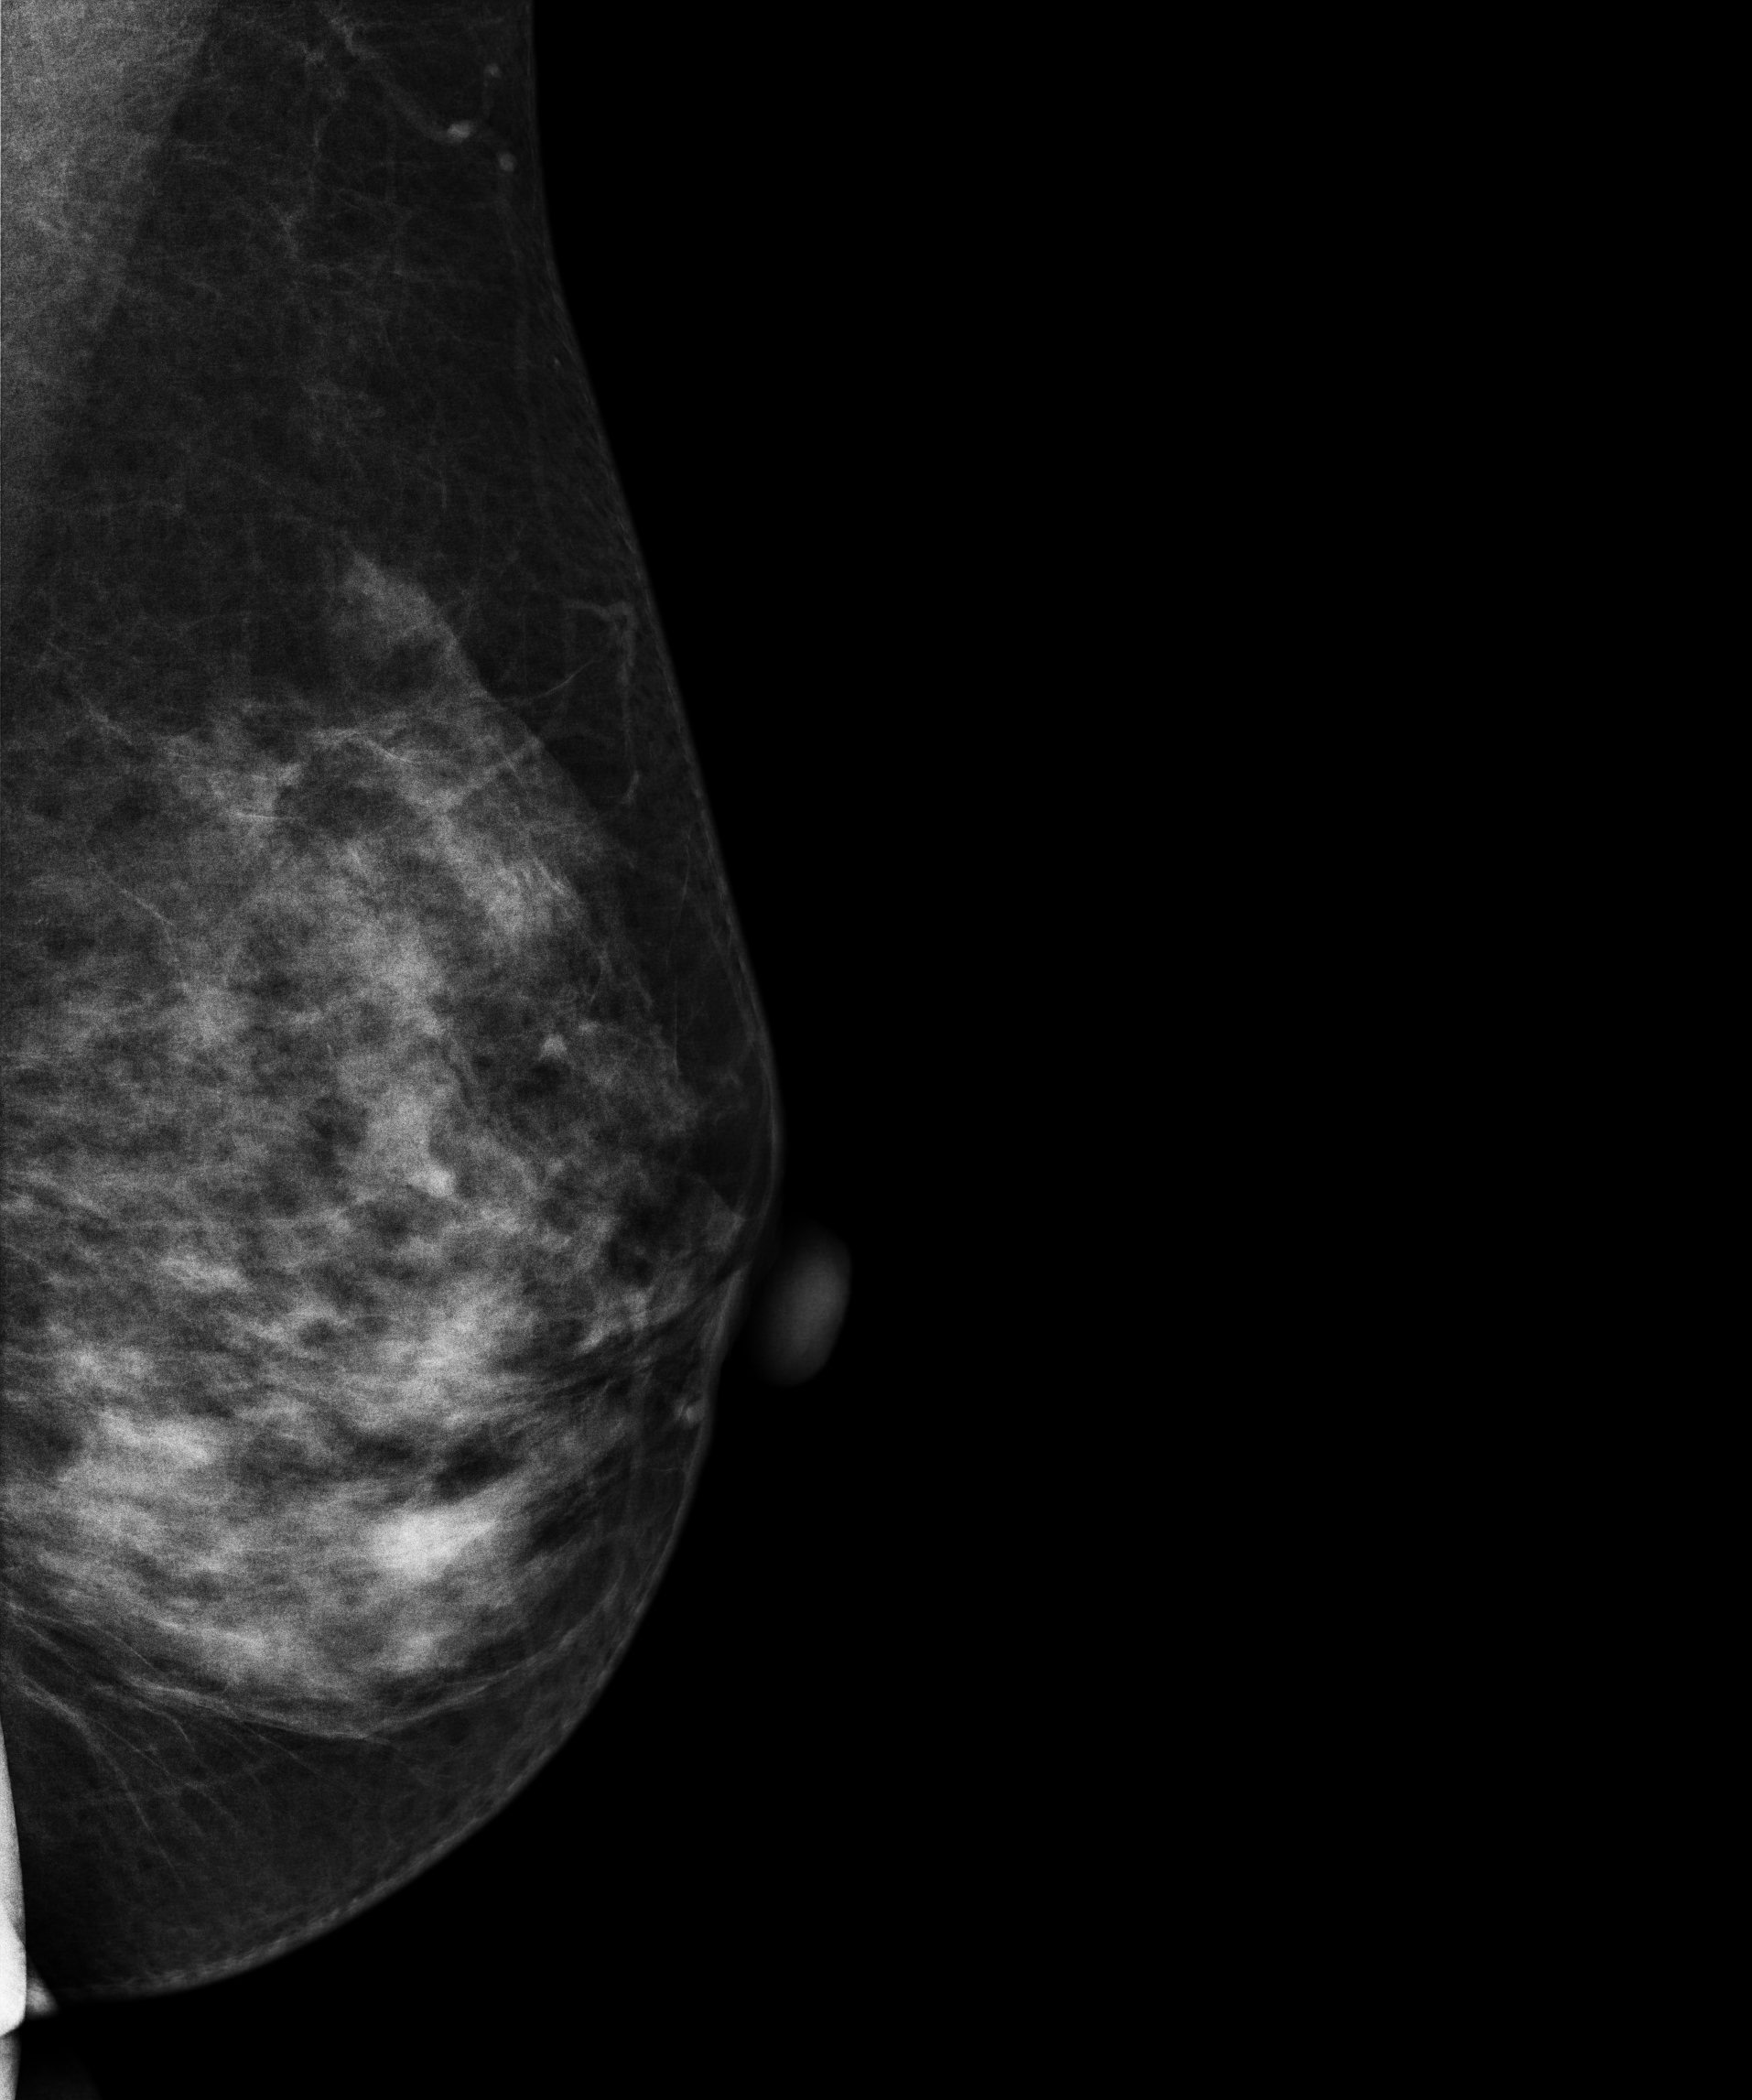
Digital mammography. Left breast, medio-lateral oblique projection. Patient age 44.
Contralateral breast — no documented abnormality on this side.